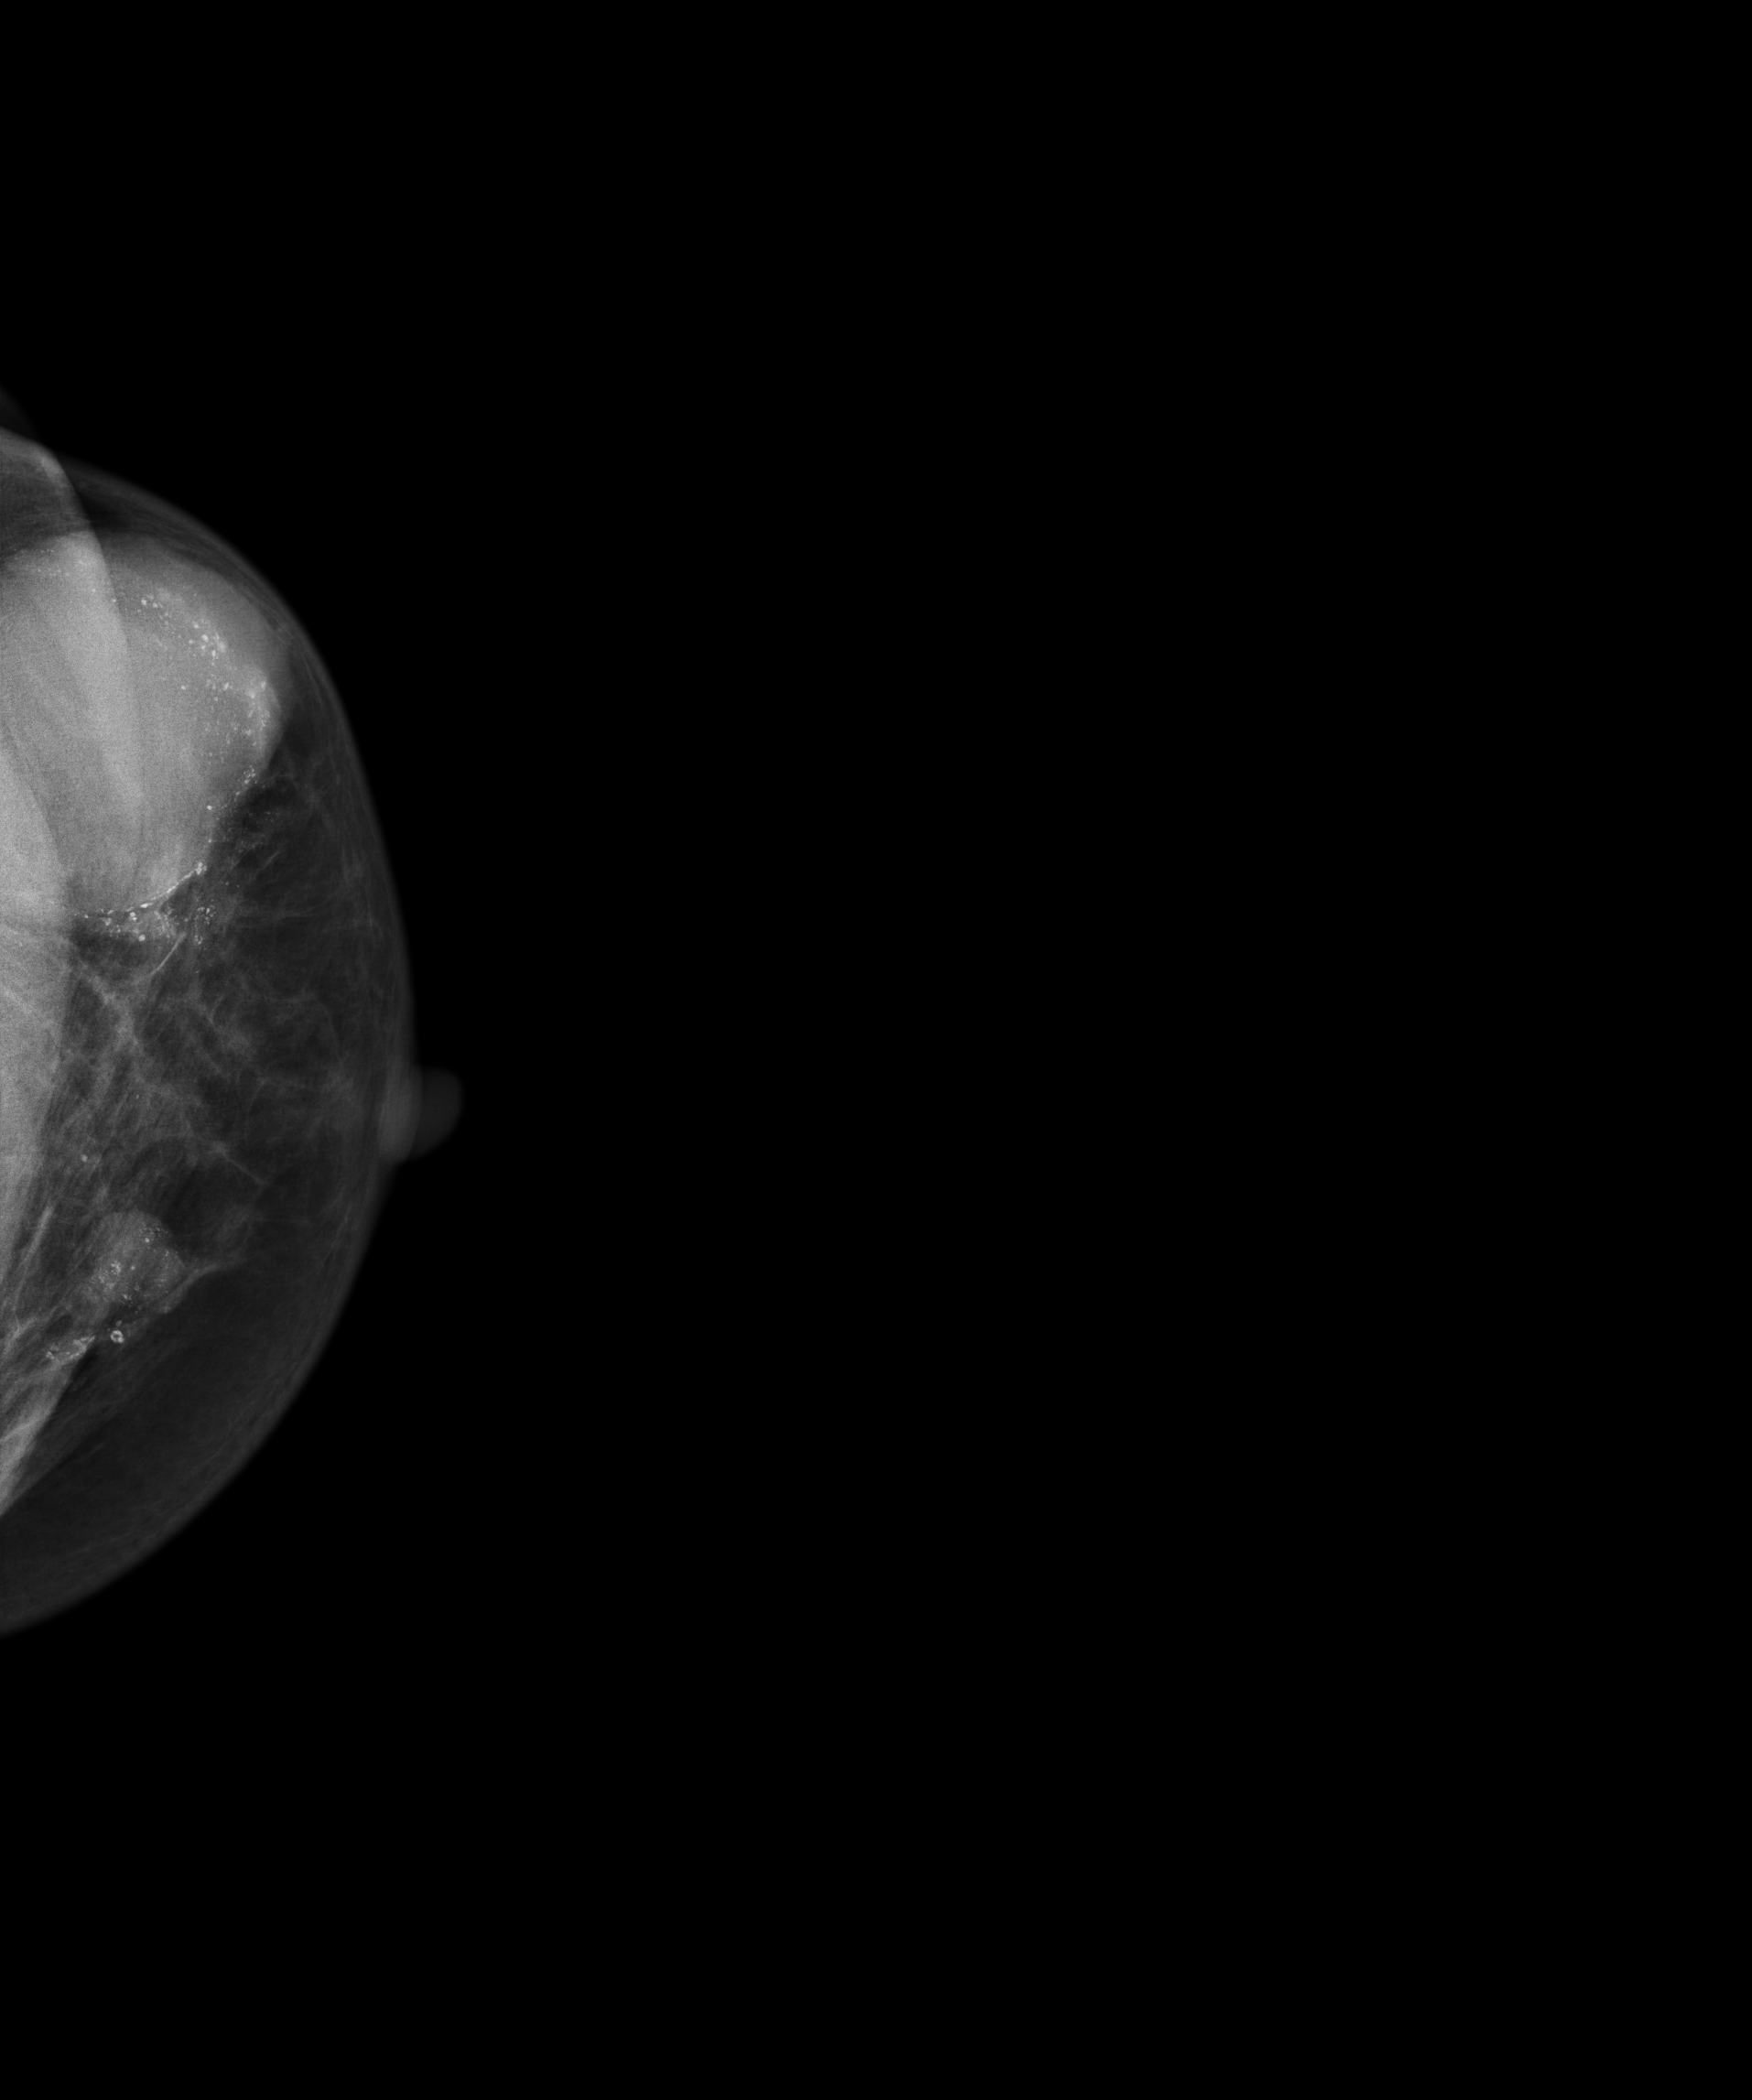
Digital mammography. Left breast, cranio-caudal projection. 74 y/o patient.
This breast has a mass and calcifications, histologically confirmed malignant.